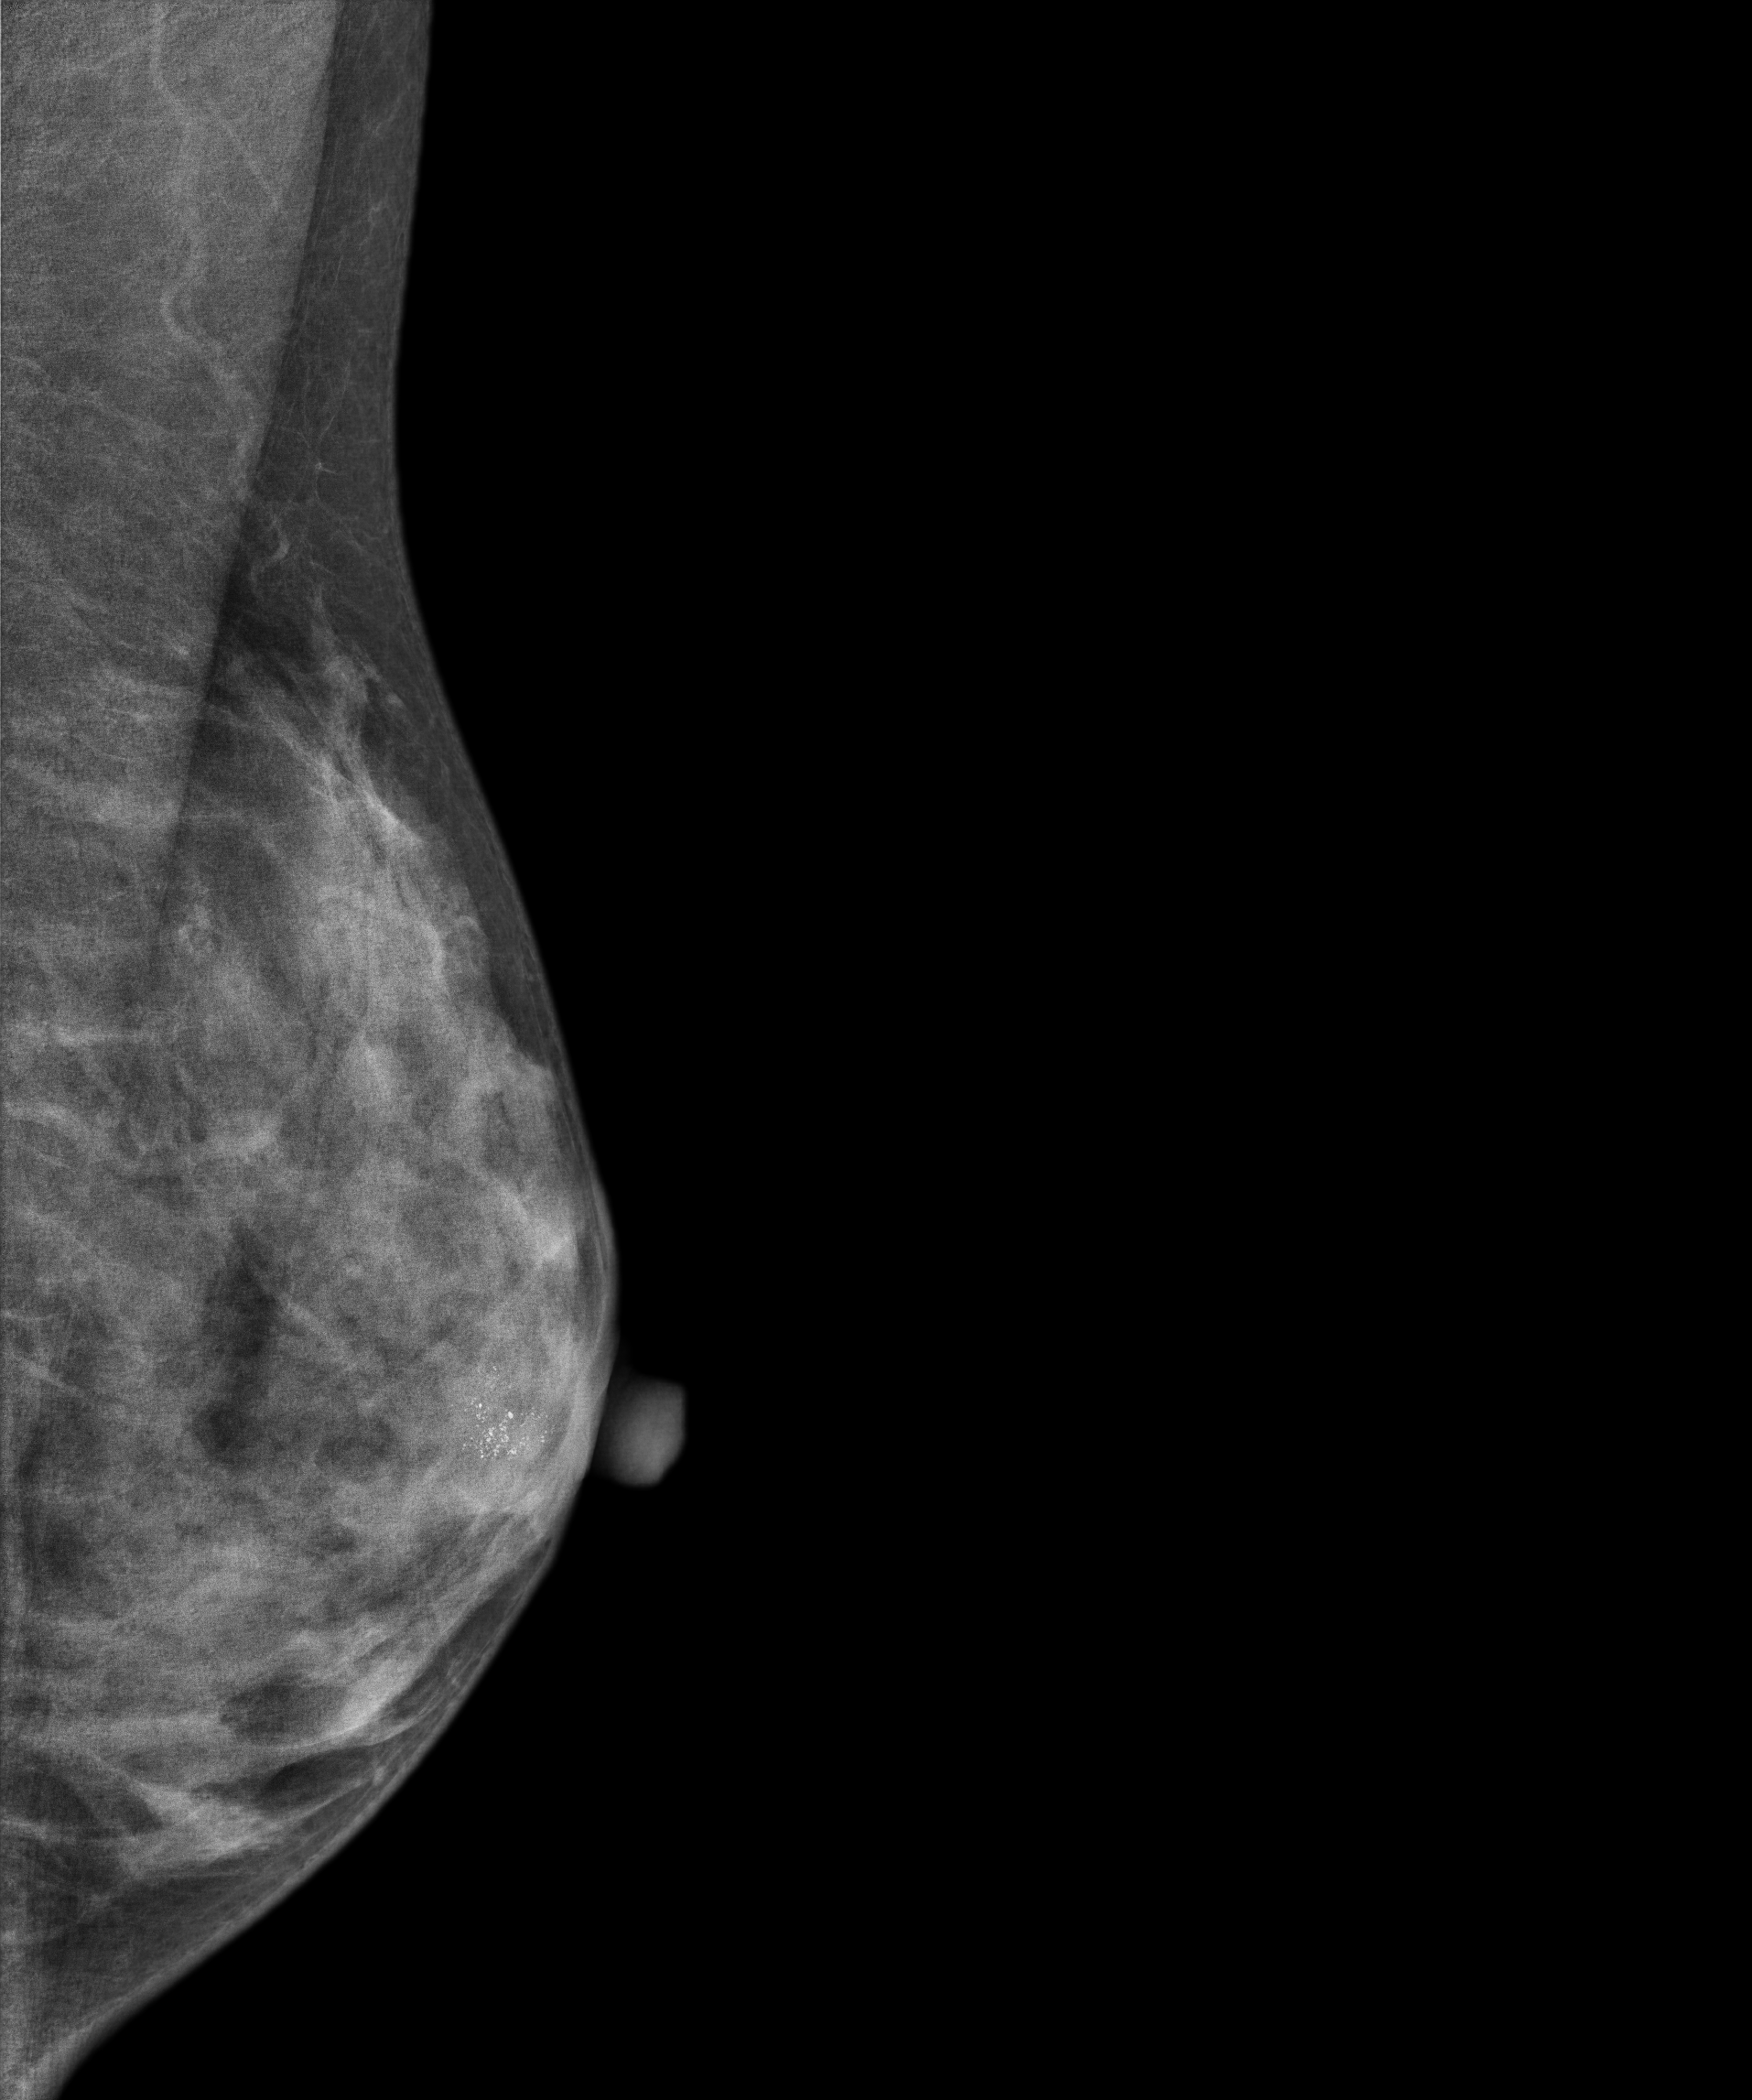
Digital mammography. Left breast, MLO projection. 38 y/o patient.
This breast has calcifications, biopsy-confirmed malignant. Molecular subtype: luminal B.